Mammogram — left MLO. 50-year-old patient.
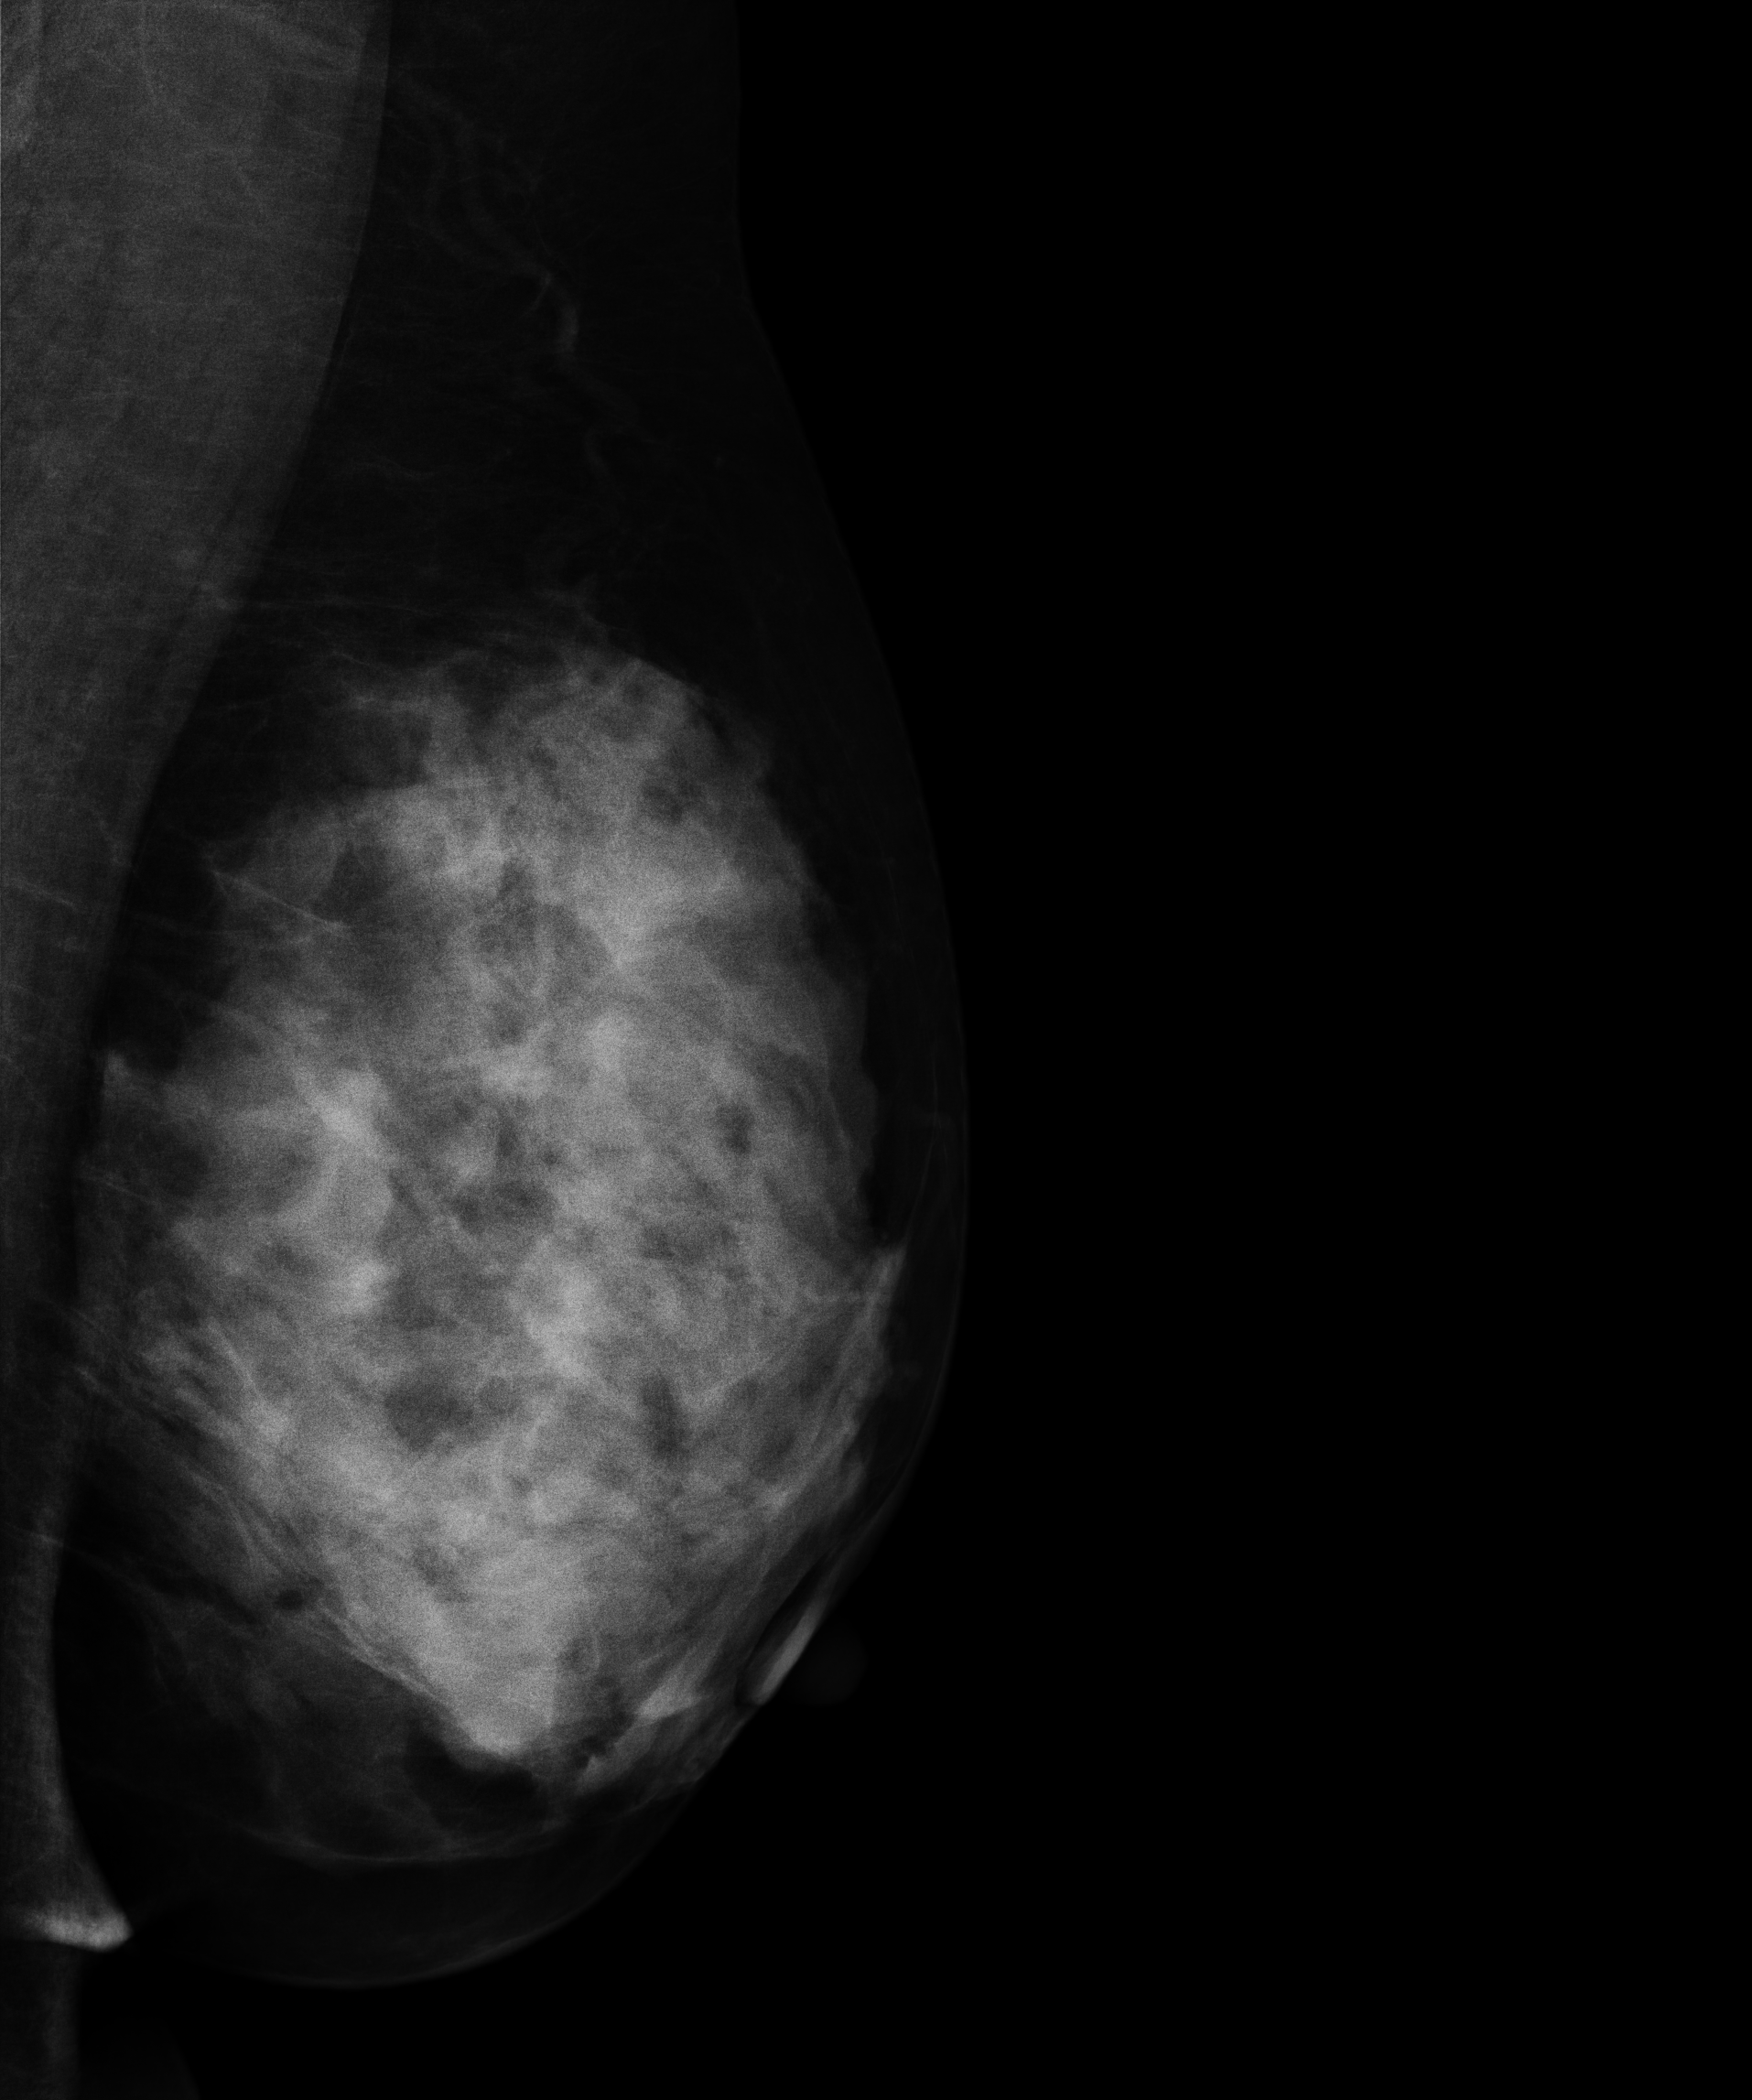
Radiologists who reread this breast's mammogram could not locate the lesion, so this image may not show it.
This breast has a mass, pathology-confirmed malignant. Molecular subtype: luminal B.